Digital mammography. Left breast, cranio-caudal projection. Patient age 48.
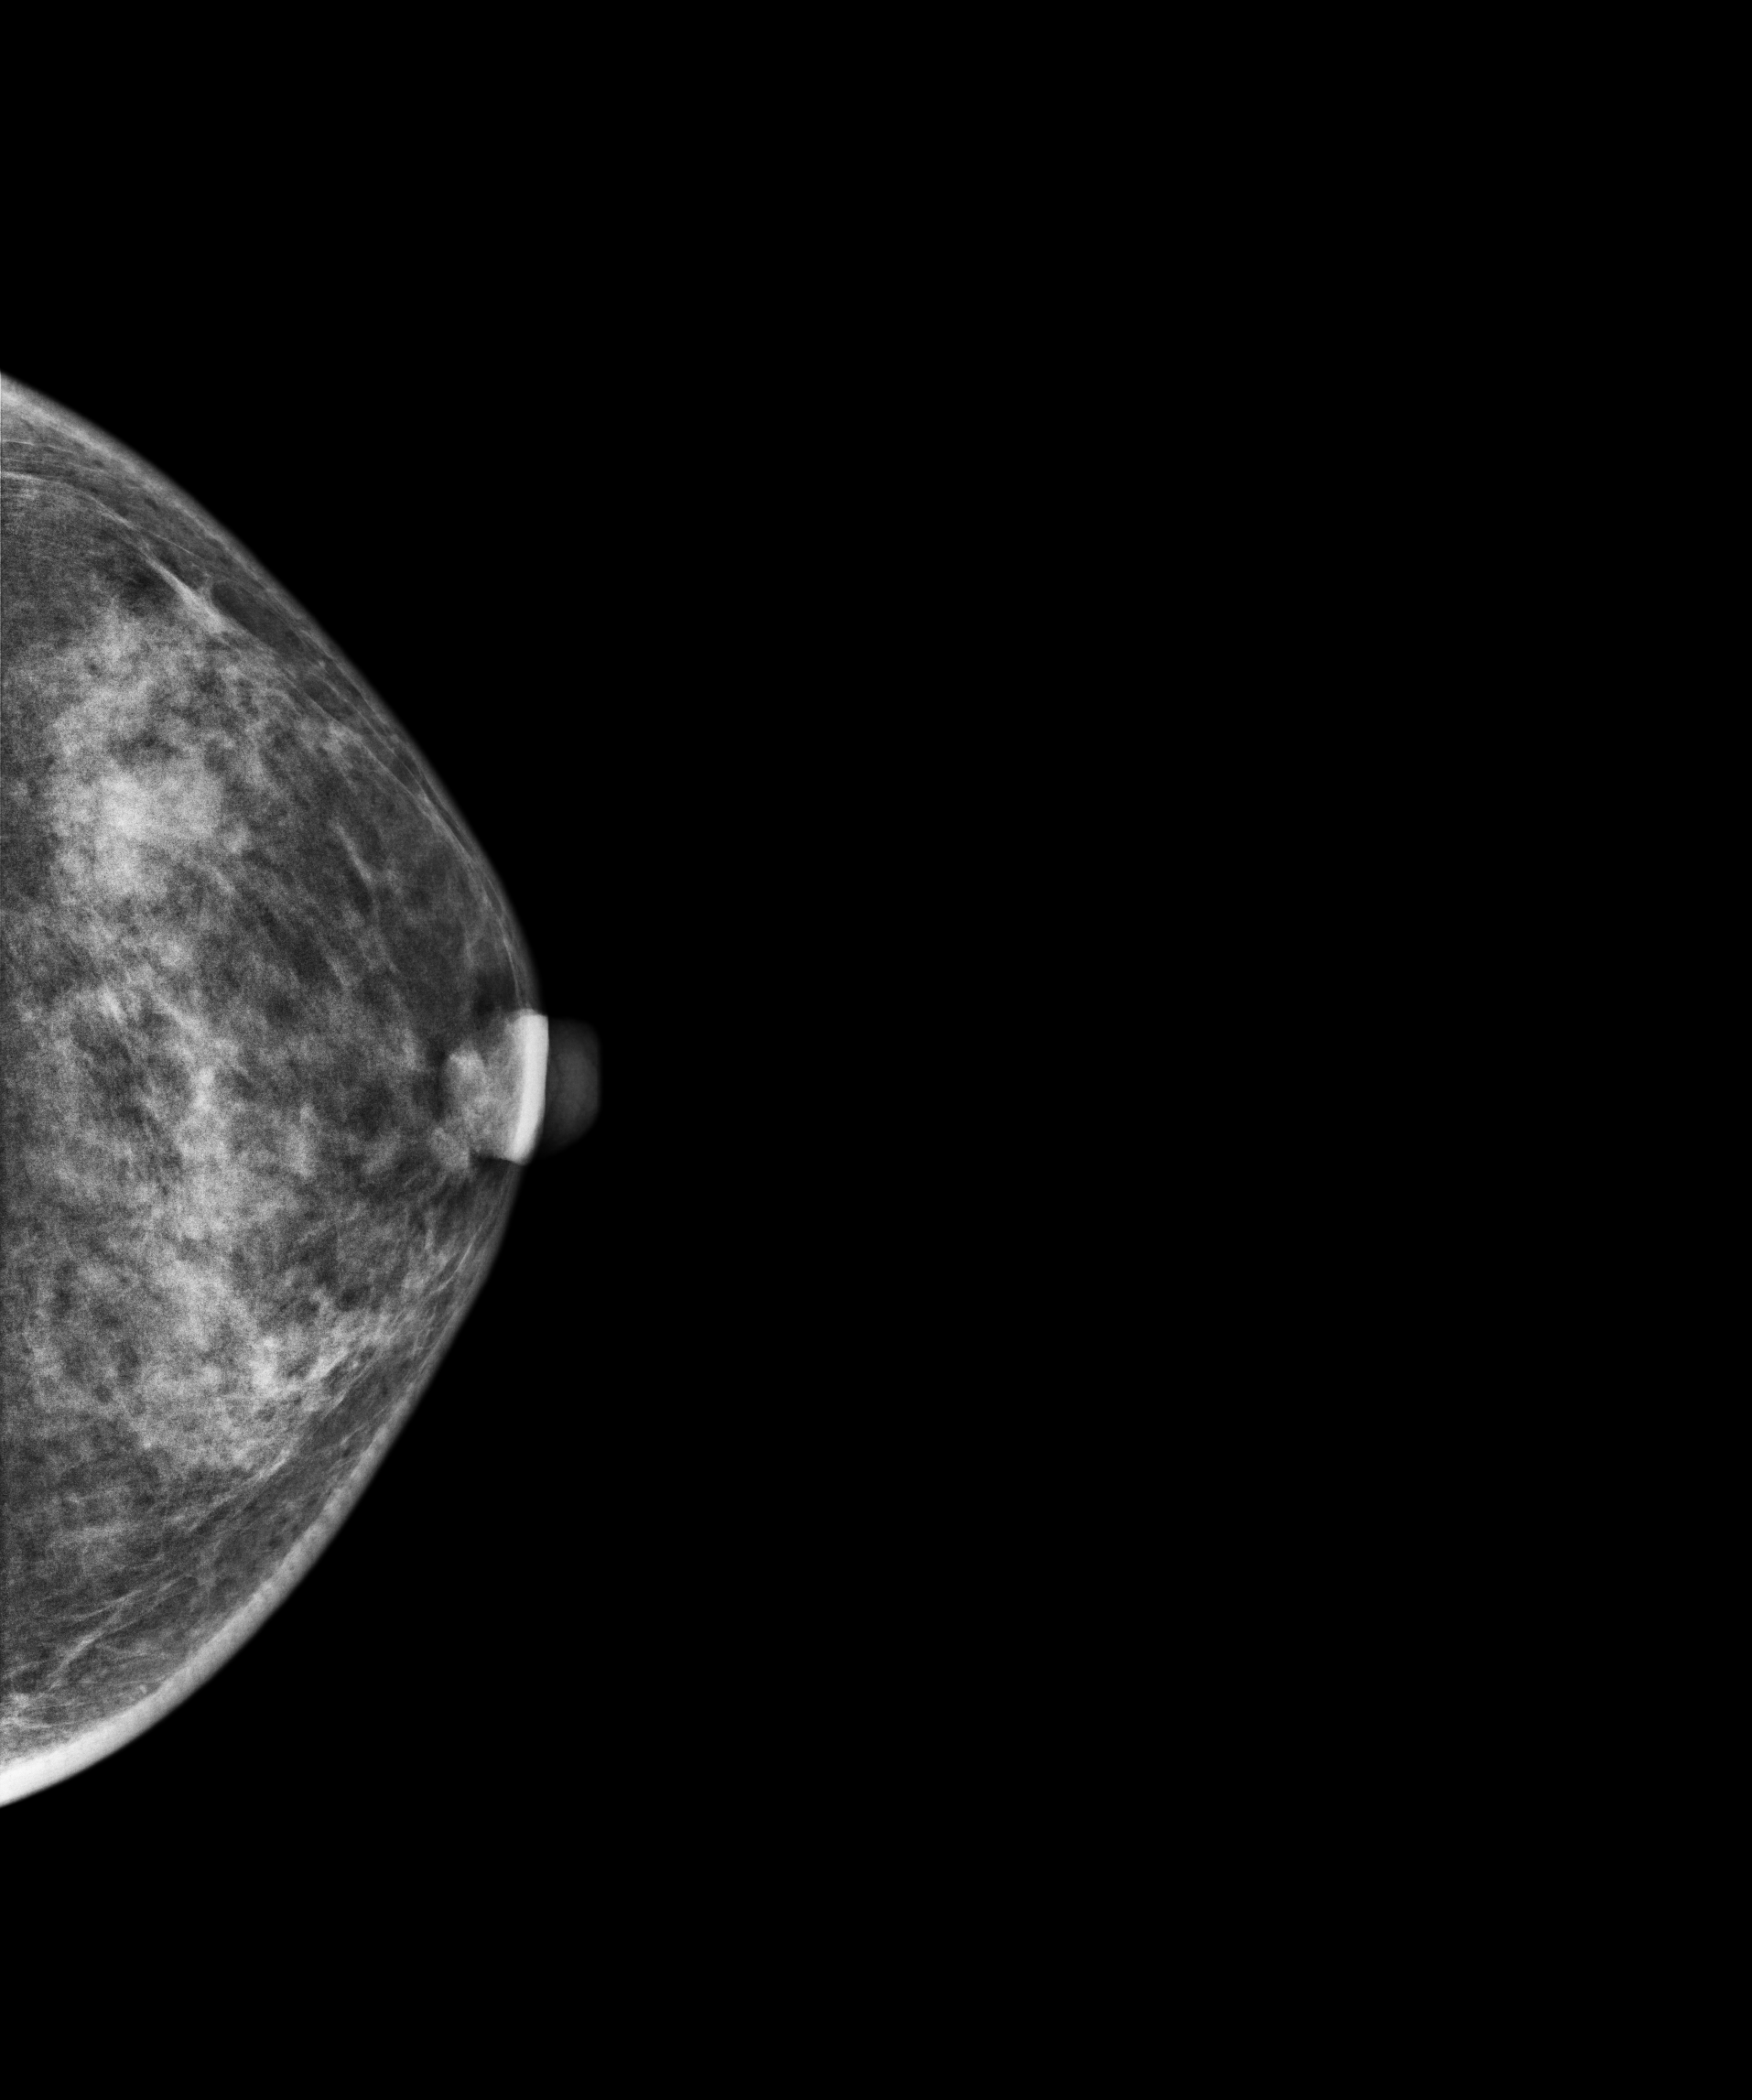
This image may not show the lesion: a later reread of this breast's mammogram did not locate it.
This breast has a mass, biopsy-proven benign.